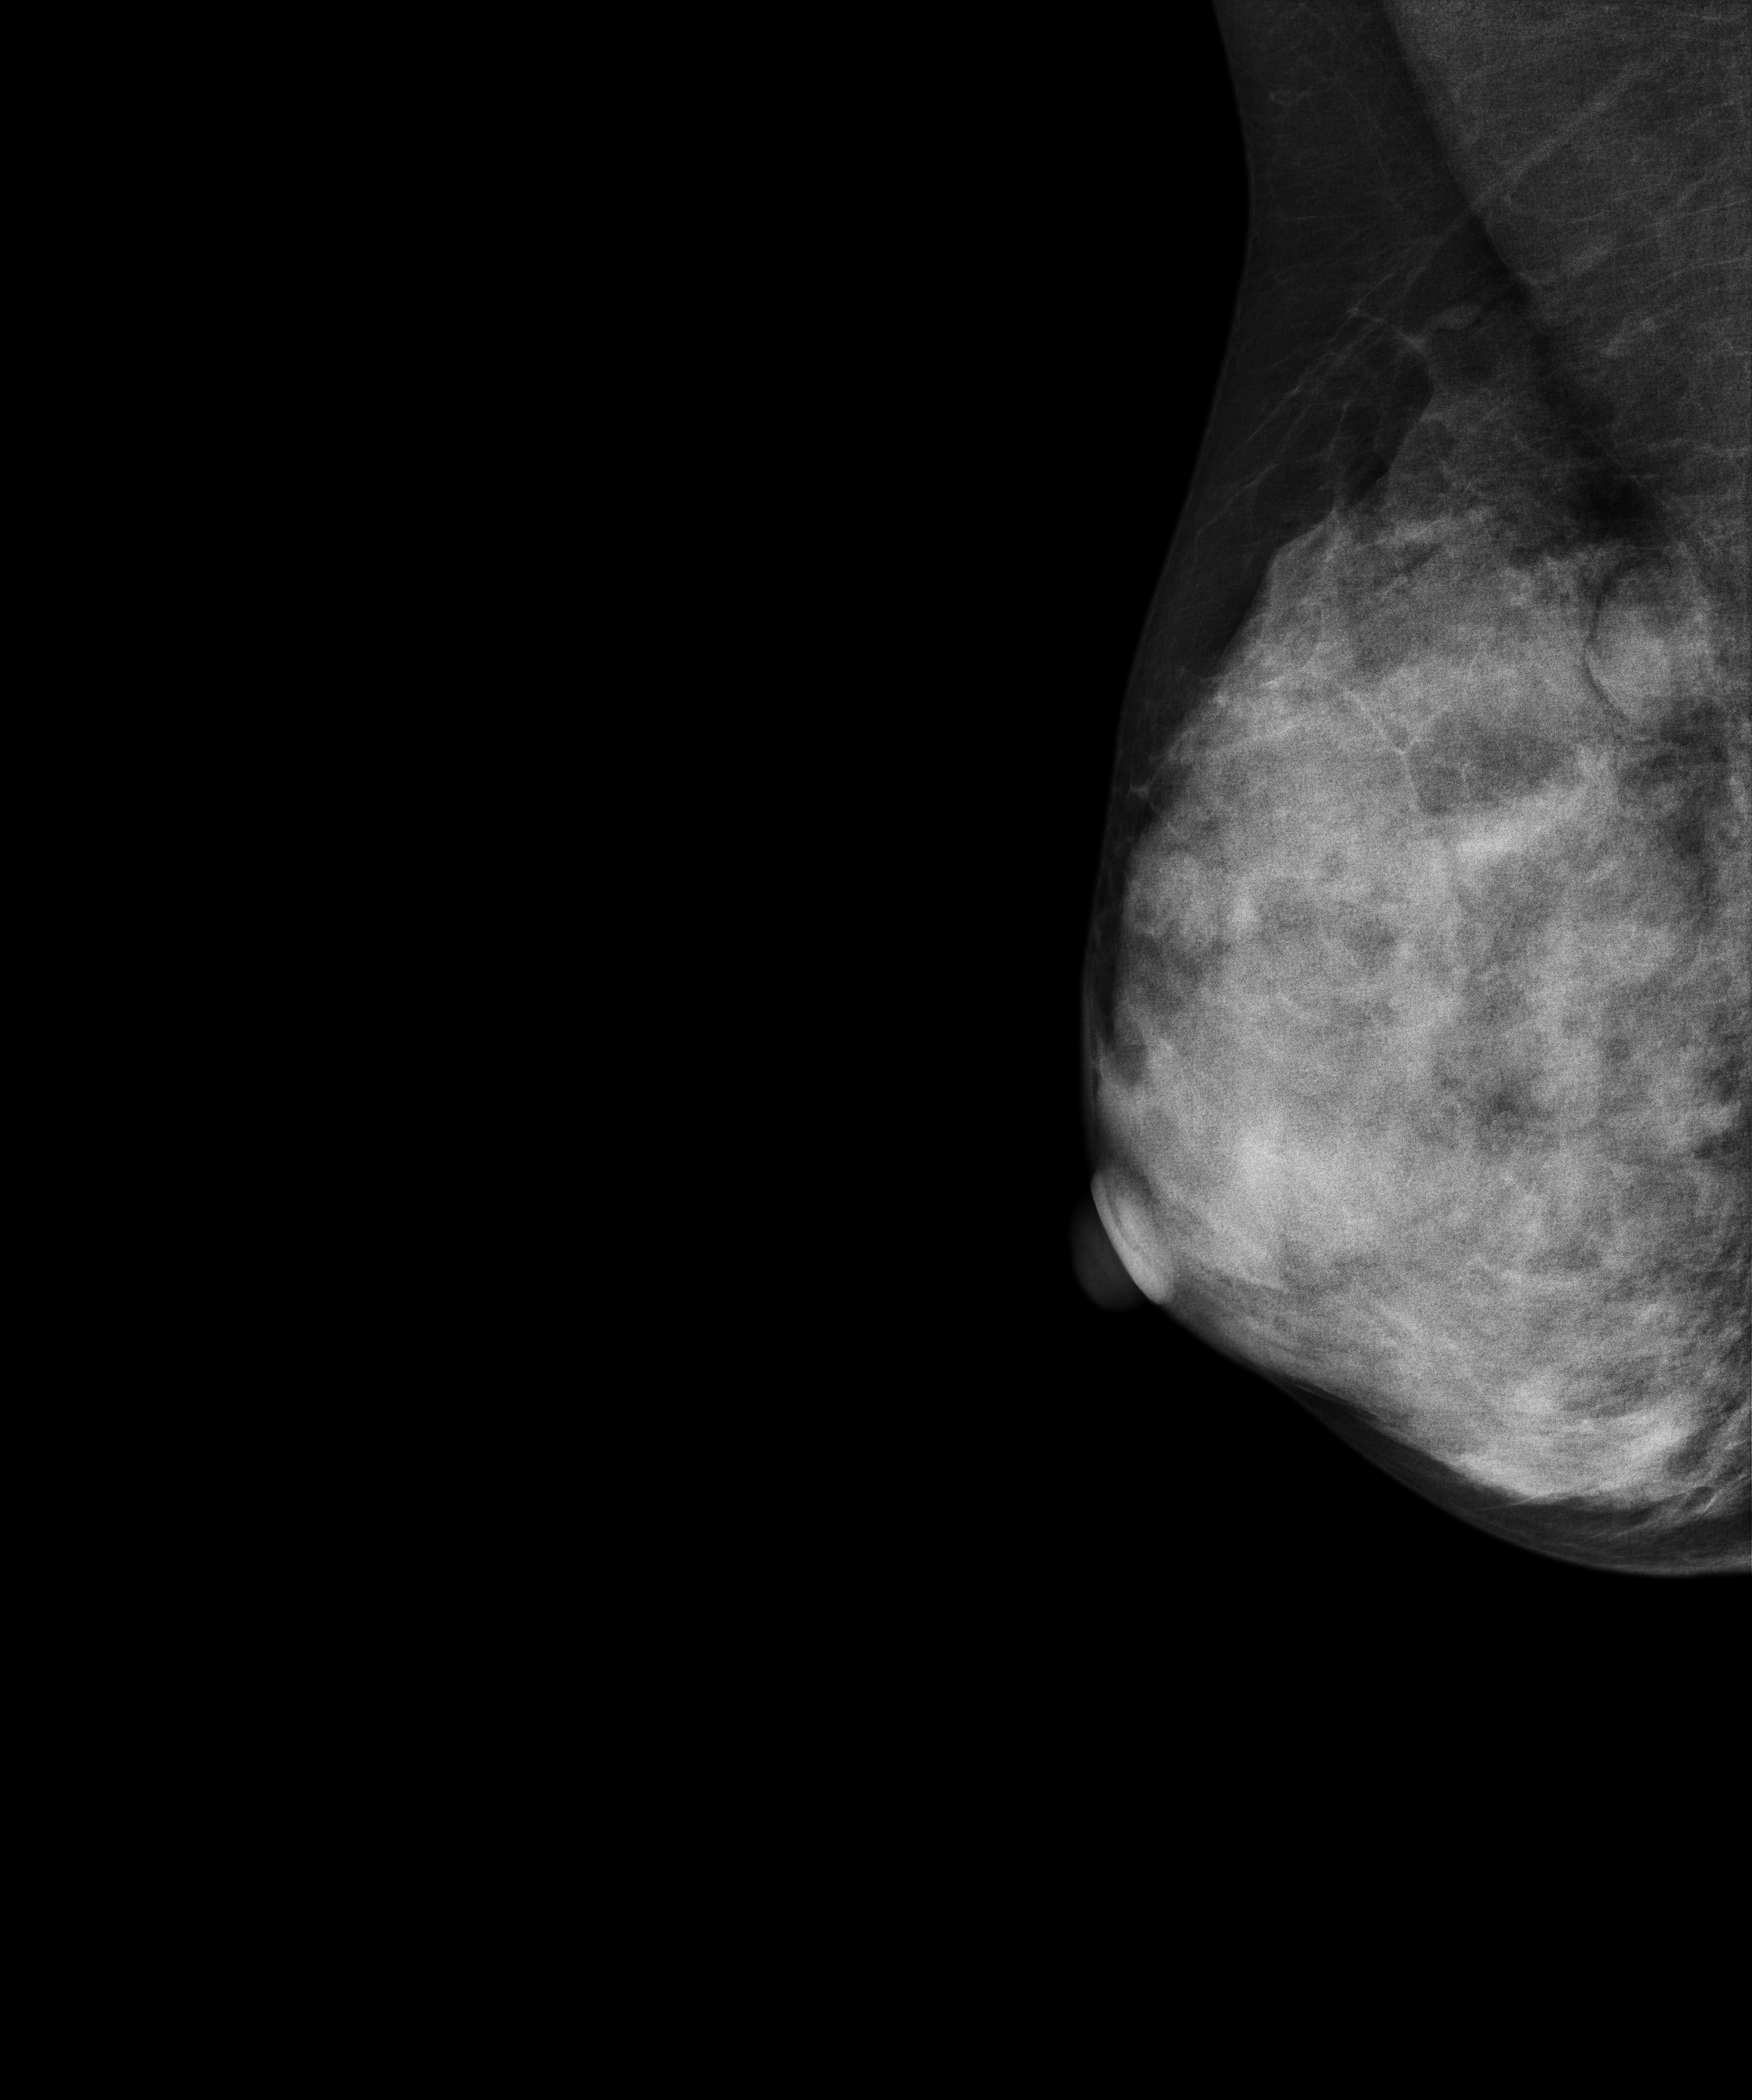
Mammogram, right breast, medio-lateral oblique view. 47 y/o patient.
This breast has a mass, biopsy-proven benign.